Left-breast mammogram, MLO. 57 y/o patient.
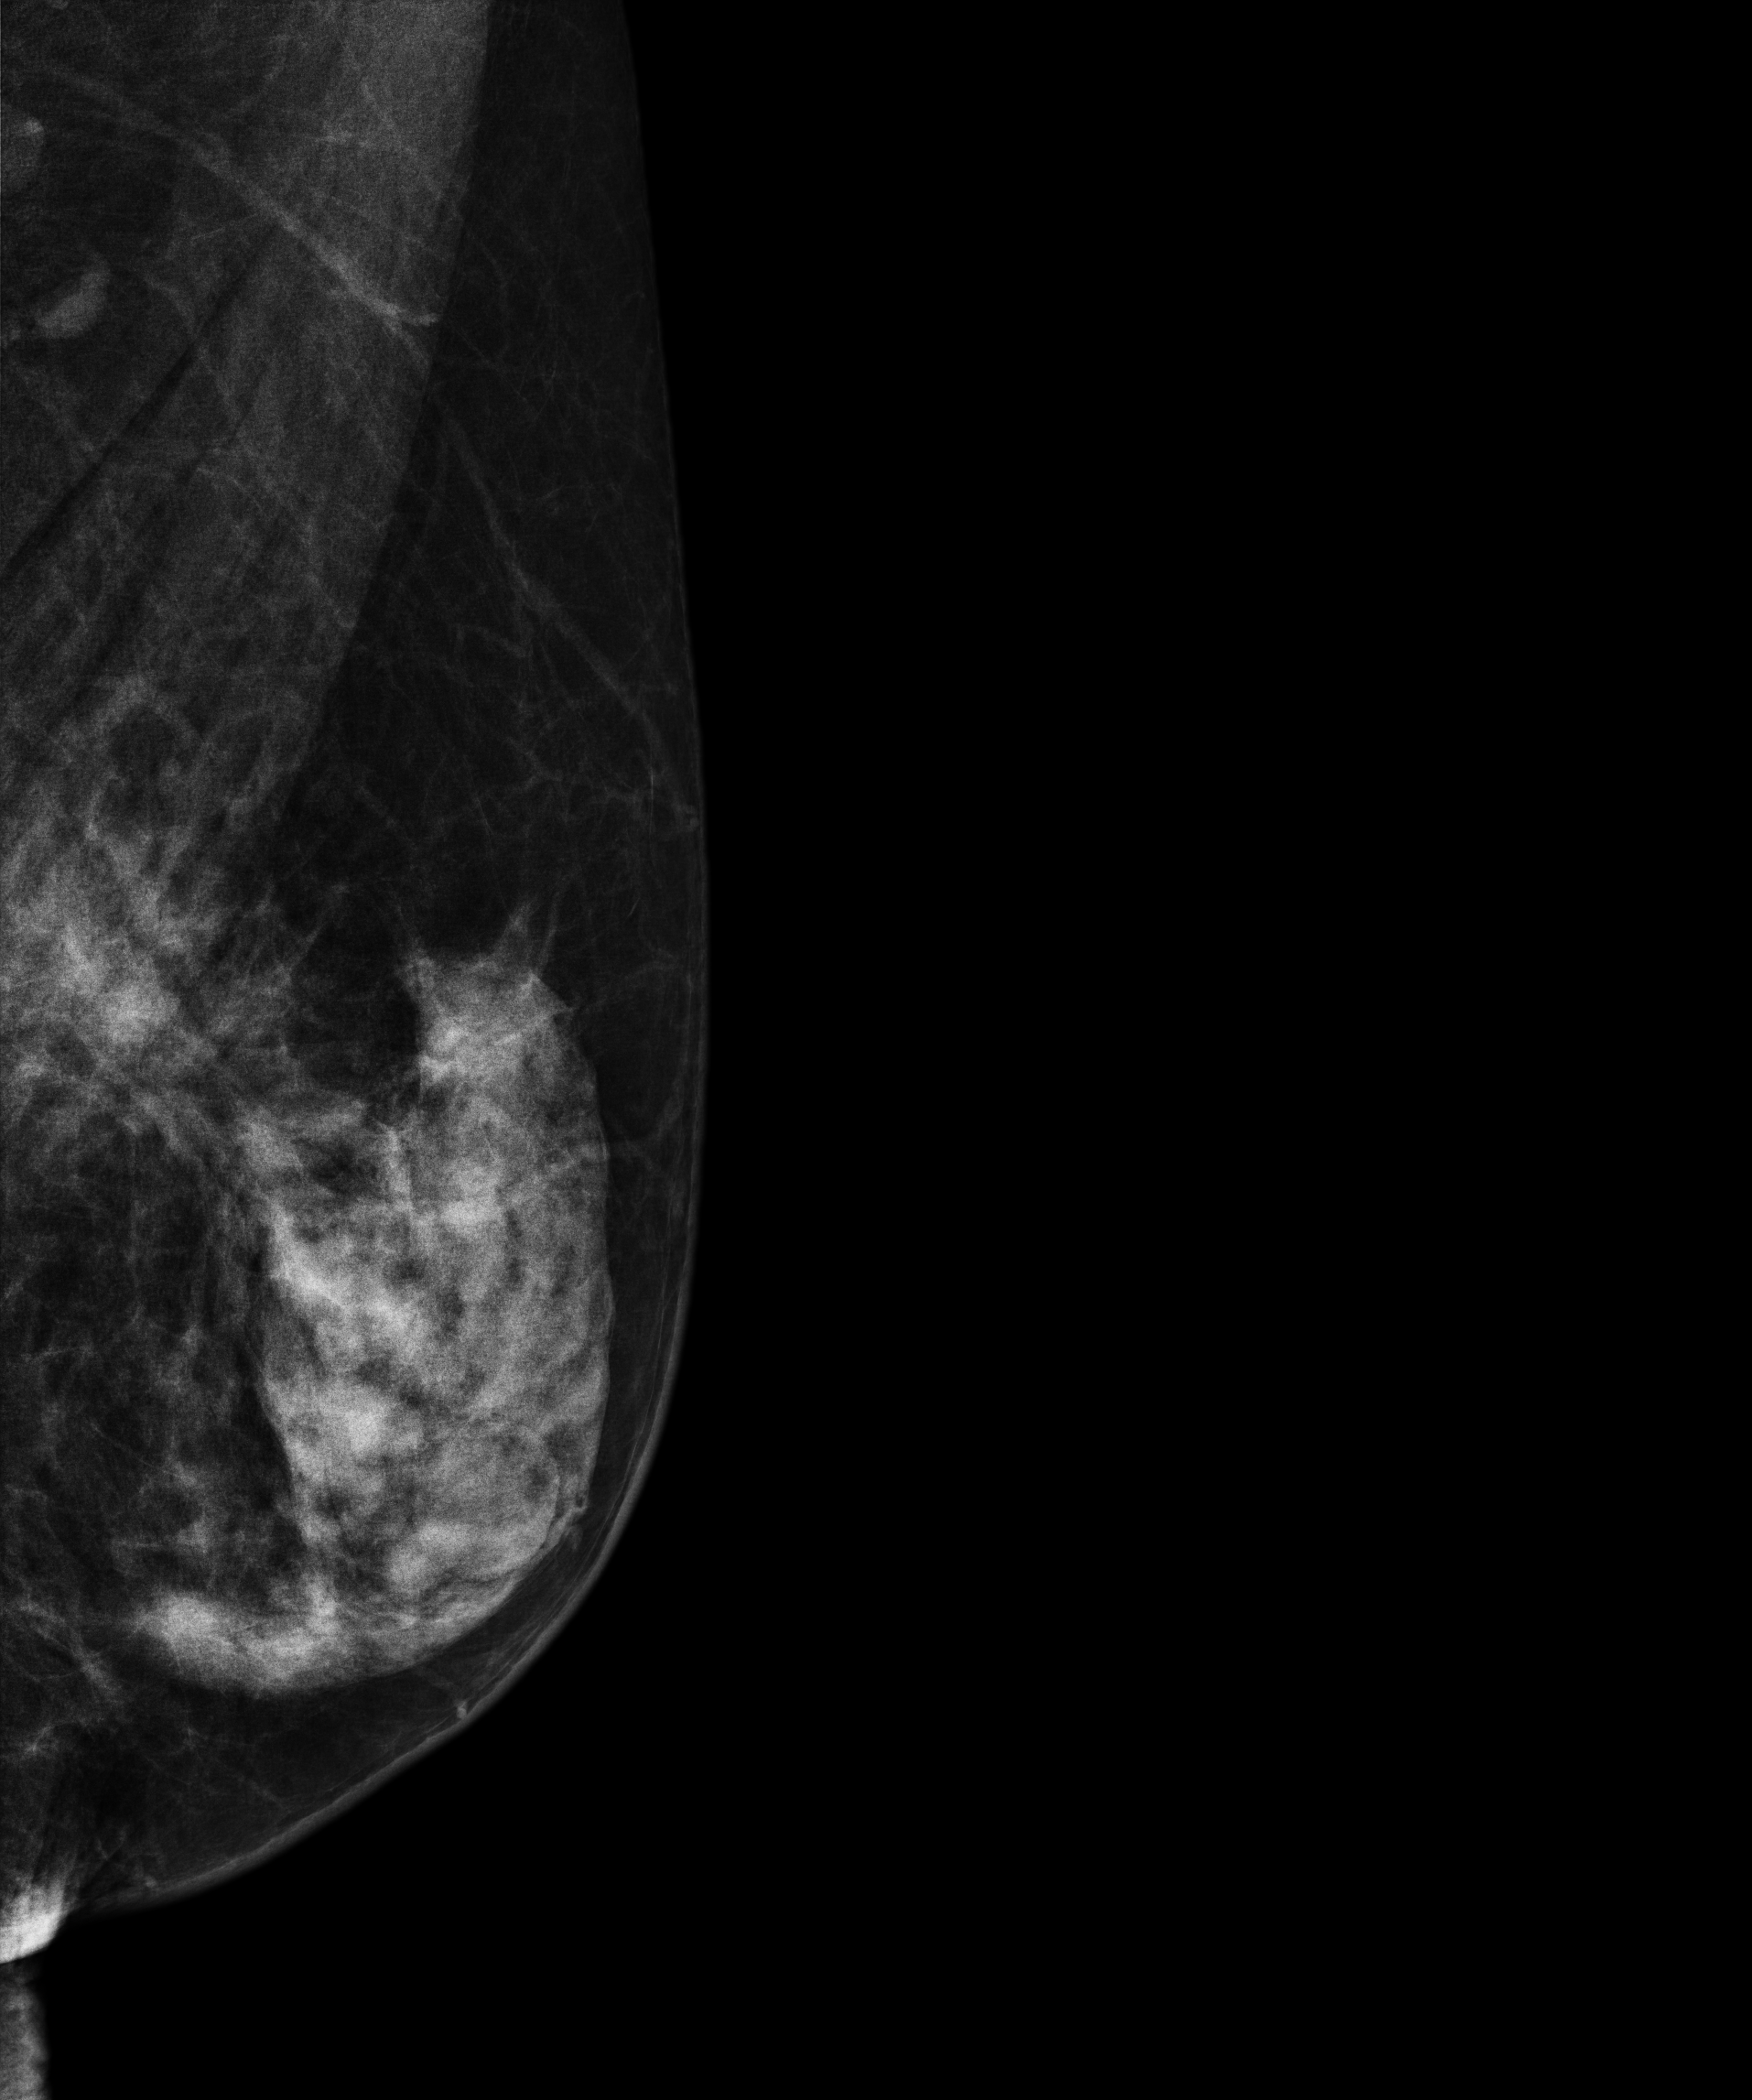
This breast has a mass, biopsy-proven malignant.